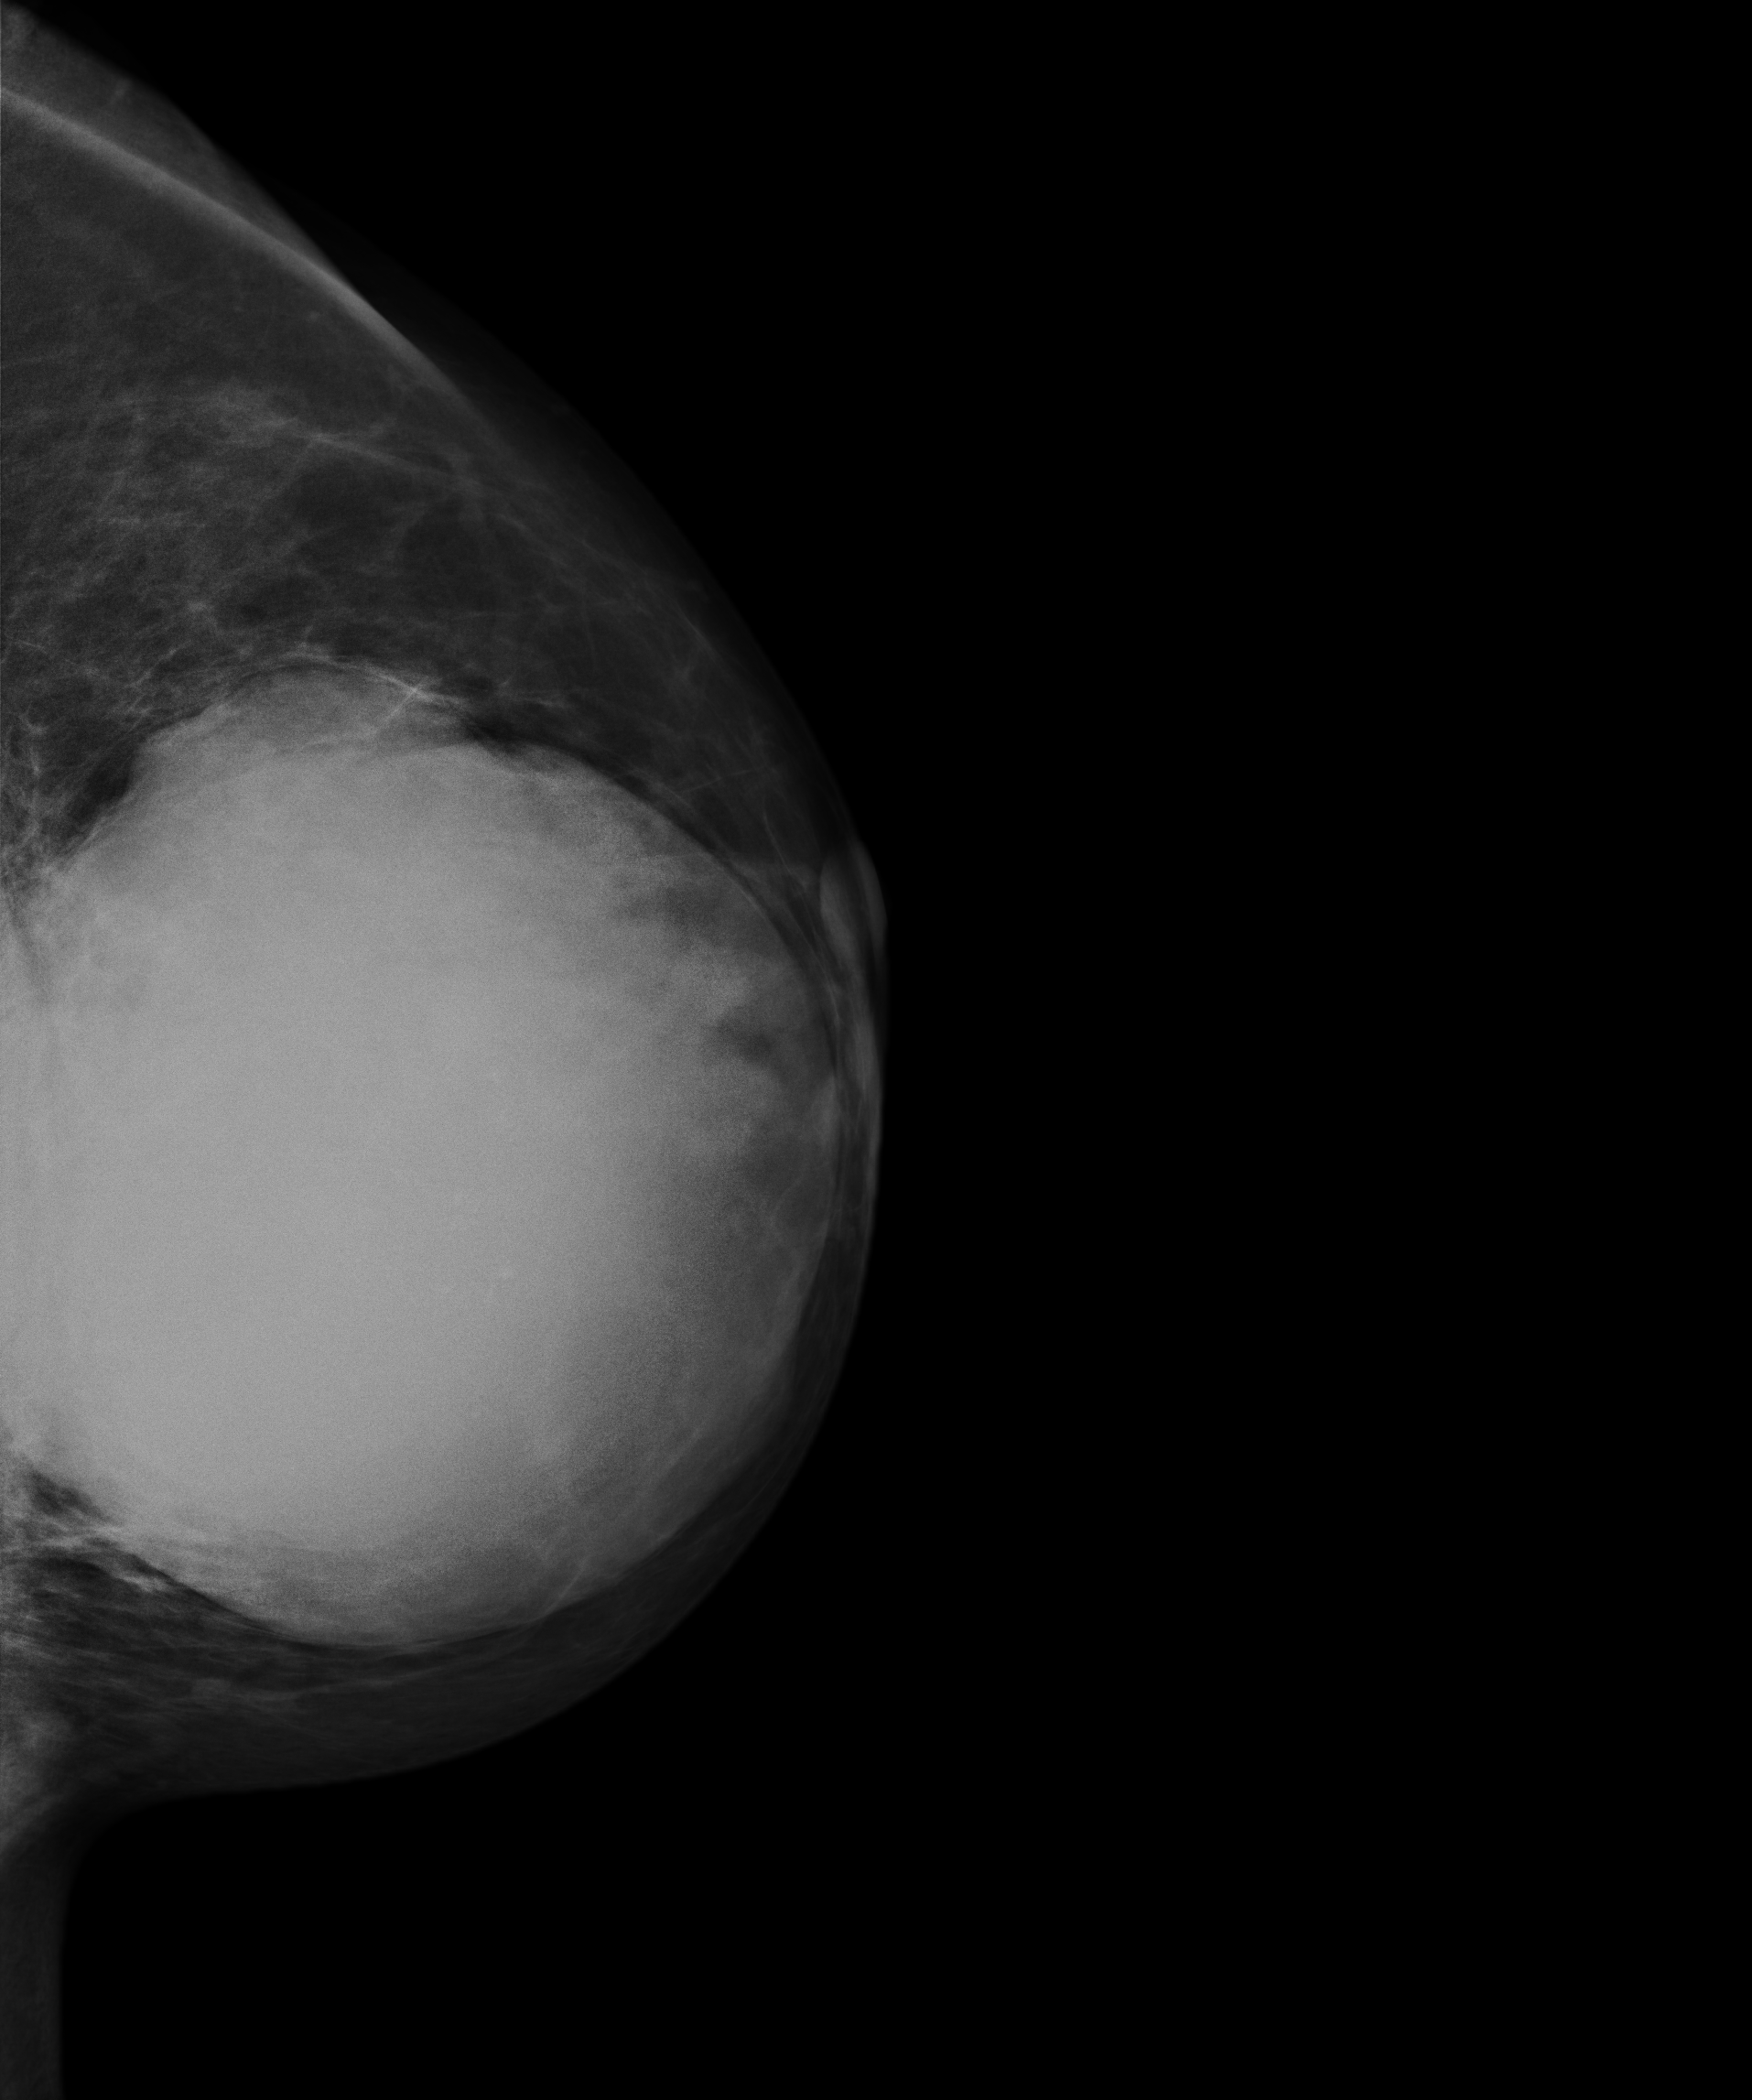
Mammogram, left breast, MLO view. 52 y/o patient.
This breast has a mass and calcifications, biopsy-proven malignant. Molecular subtype: triple-negative.